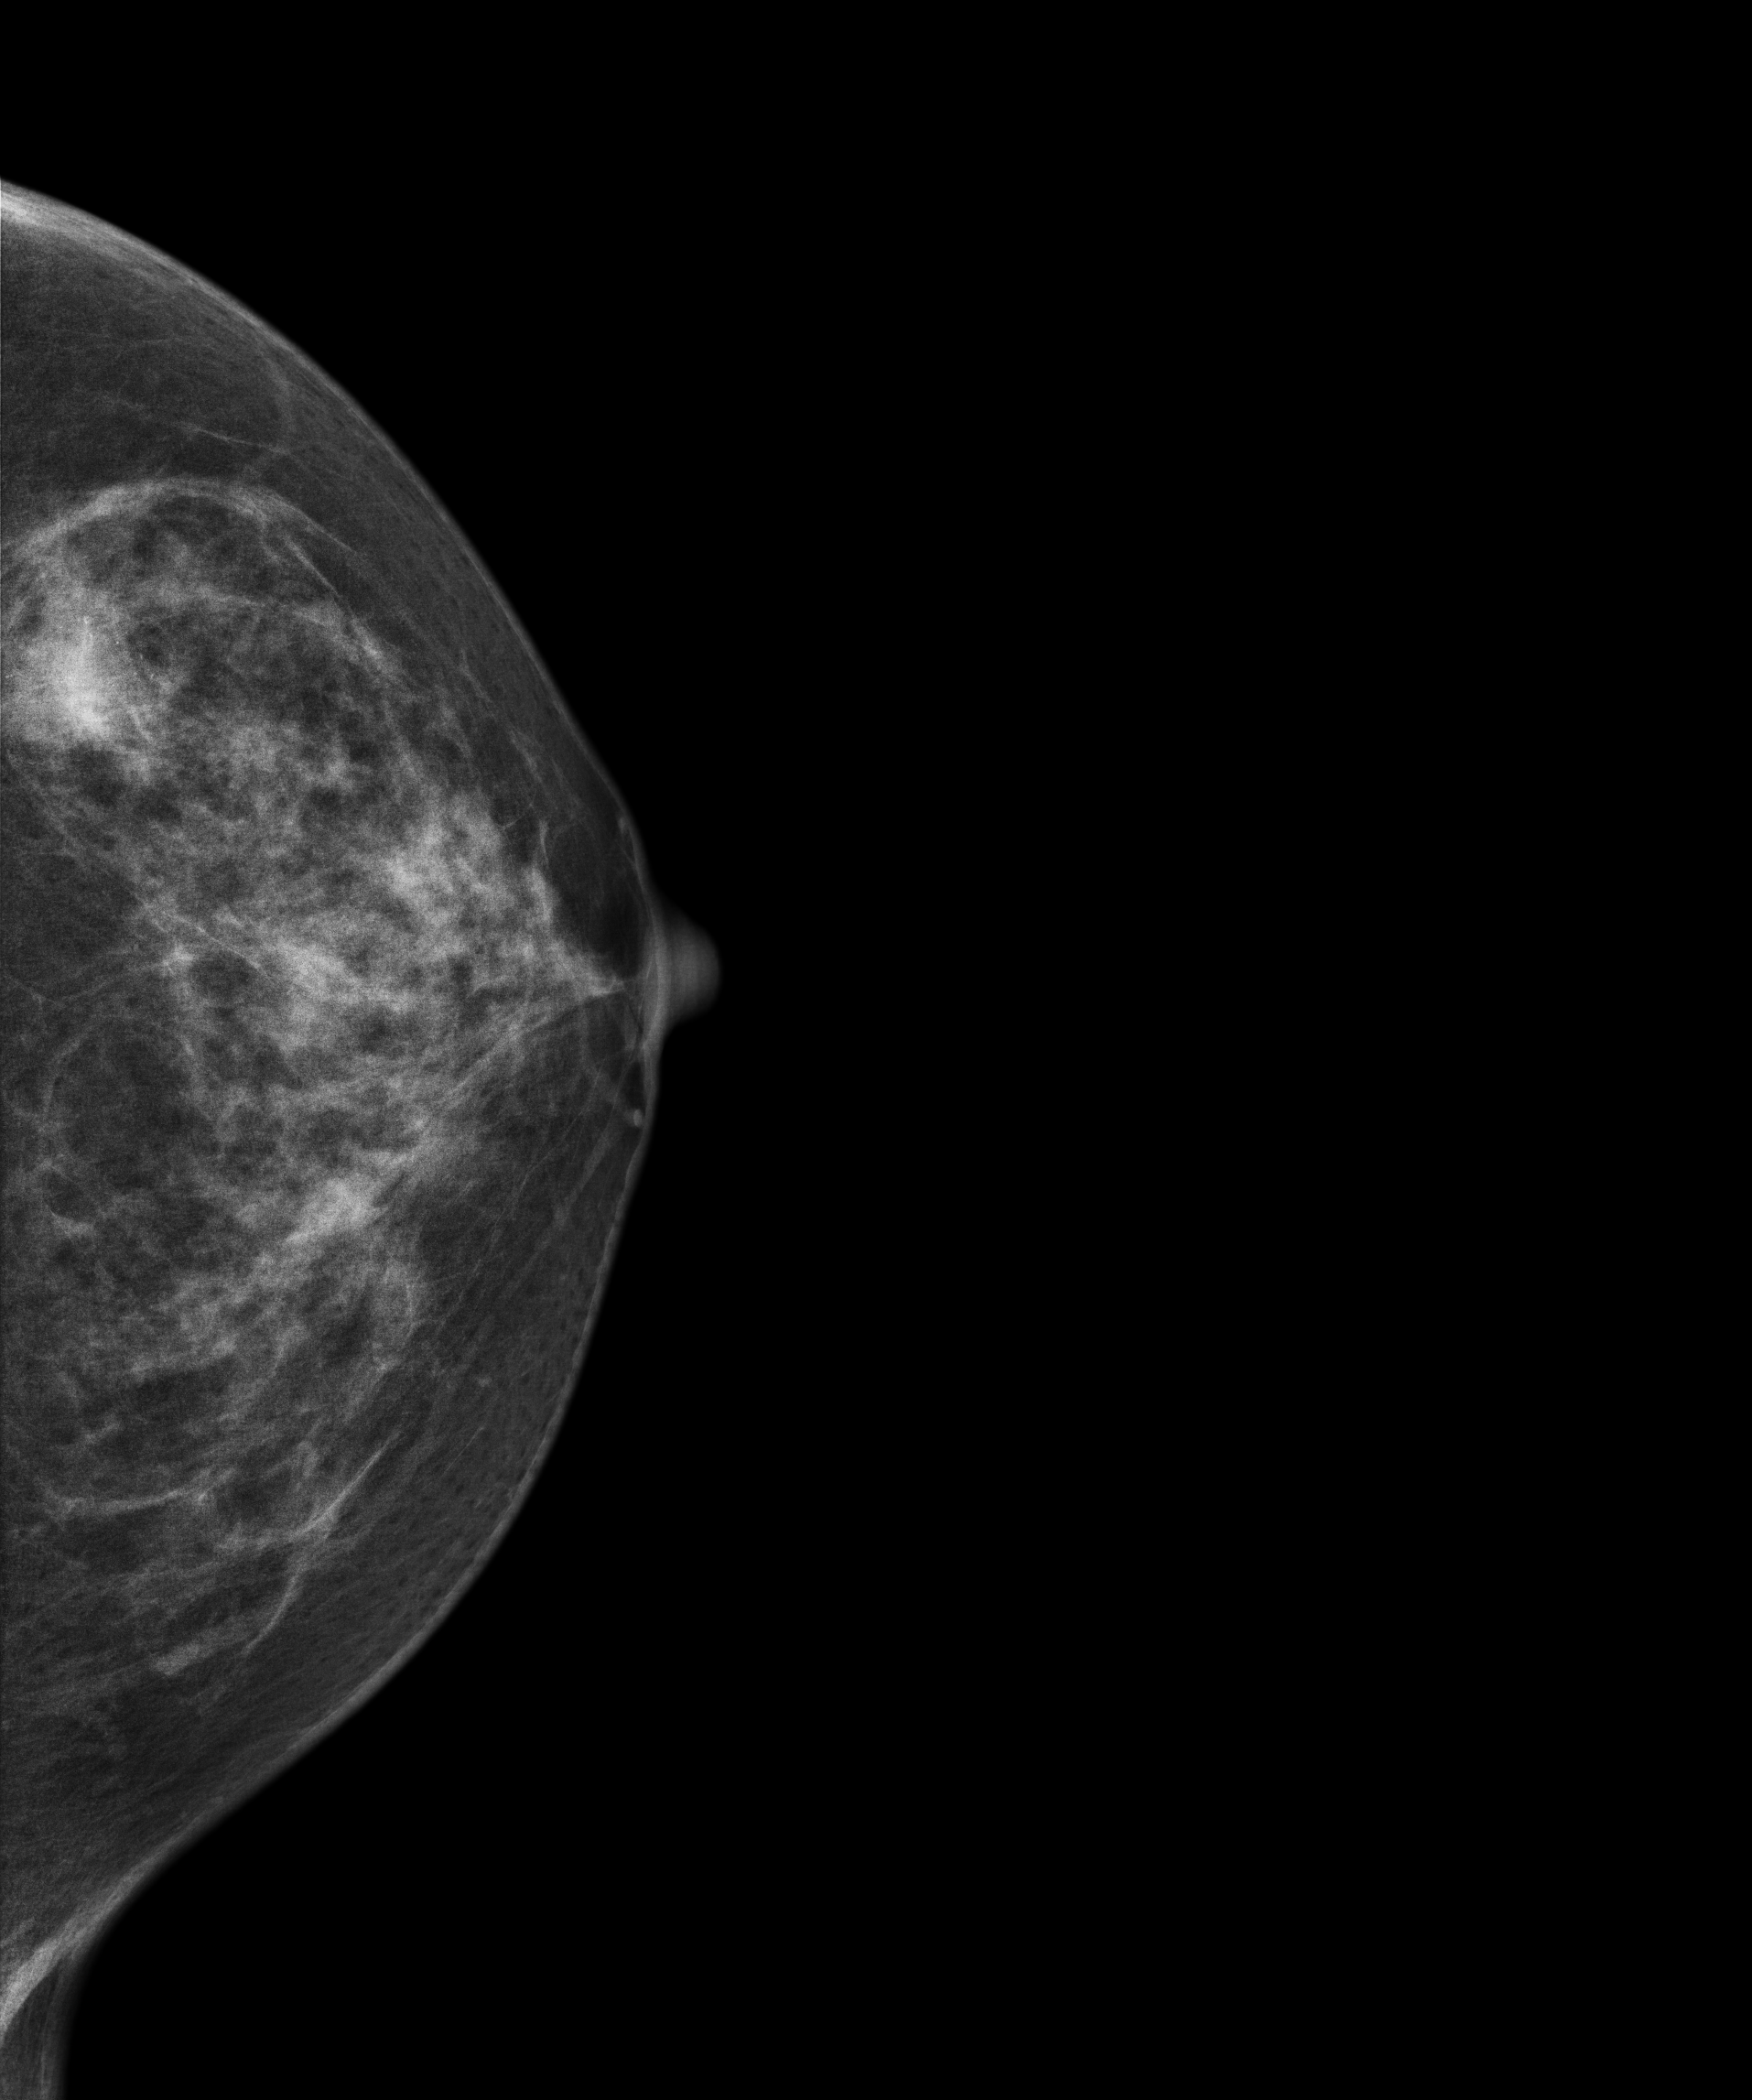
Digital mammography. Left breast, cranio-caudal projection. 58-year-old patient.
This breast has a mass and calcifications, biopsy-proven malignant. Molecular subtype: luminal B.